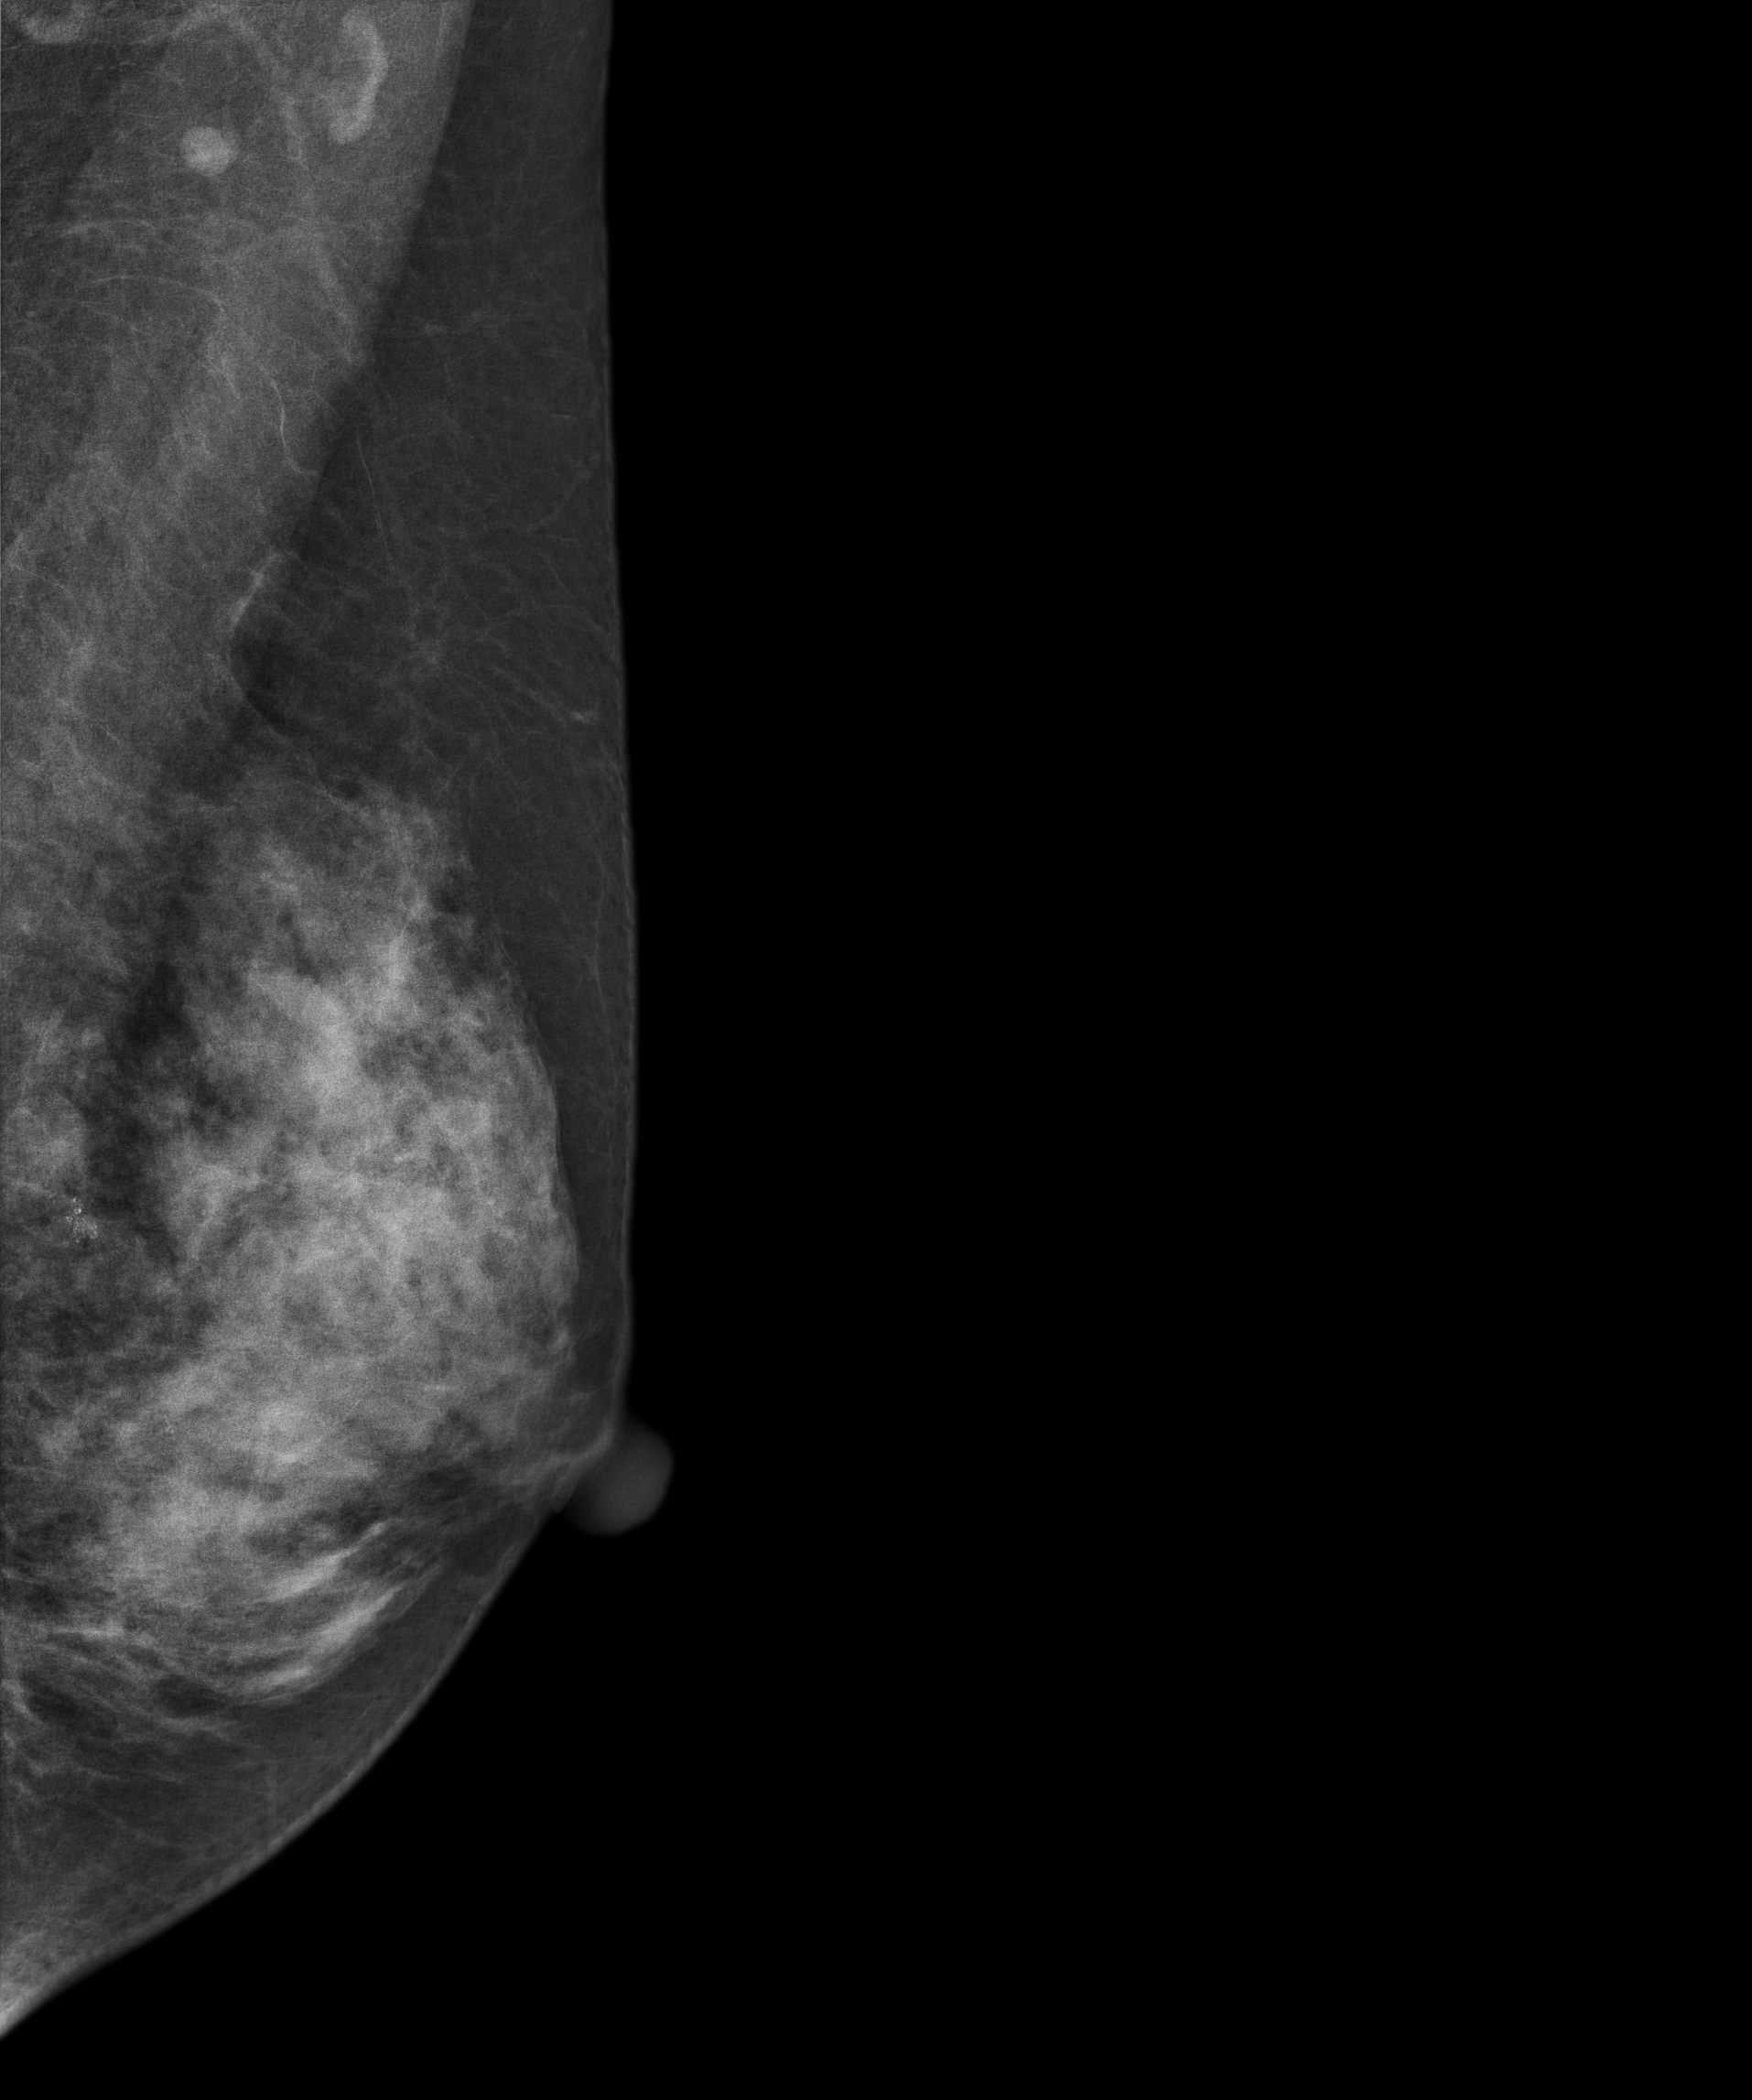
Digital mammography. Left breast, MLO projection. 44 y/o patient.
This breast has calcifications, histologically confirmed benign.